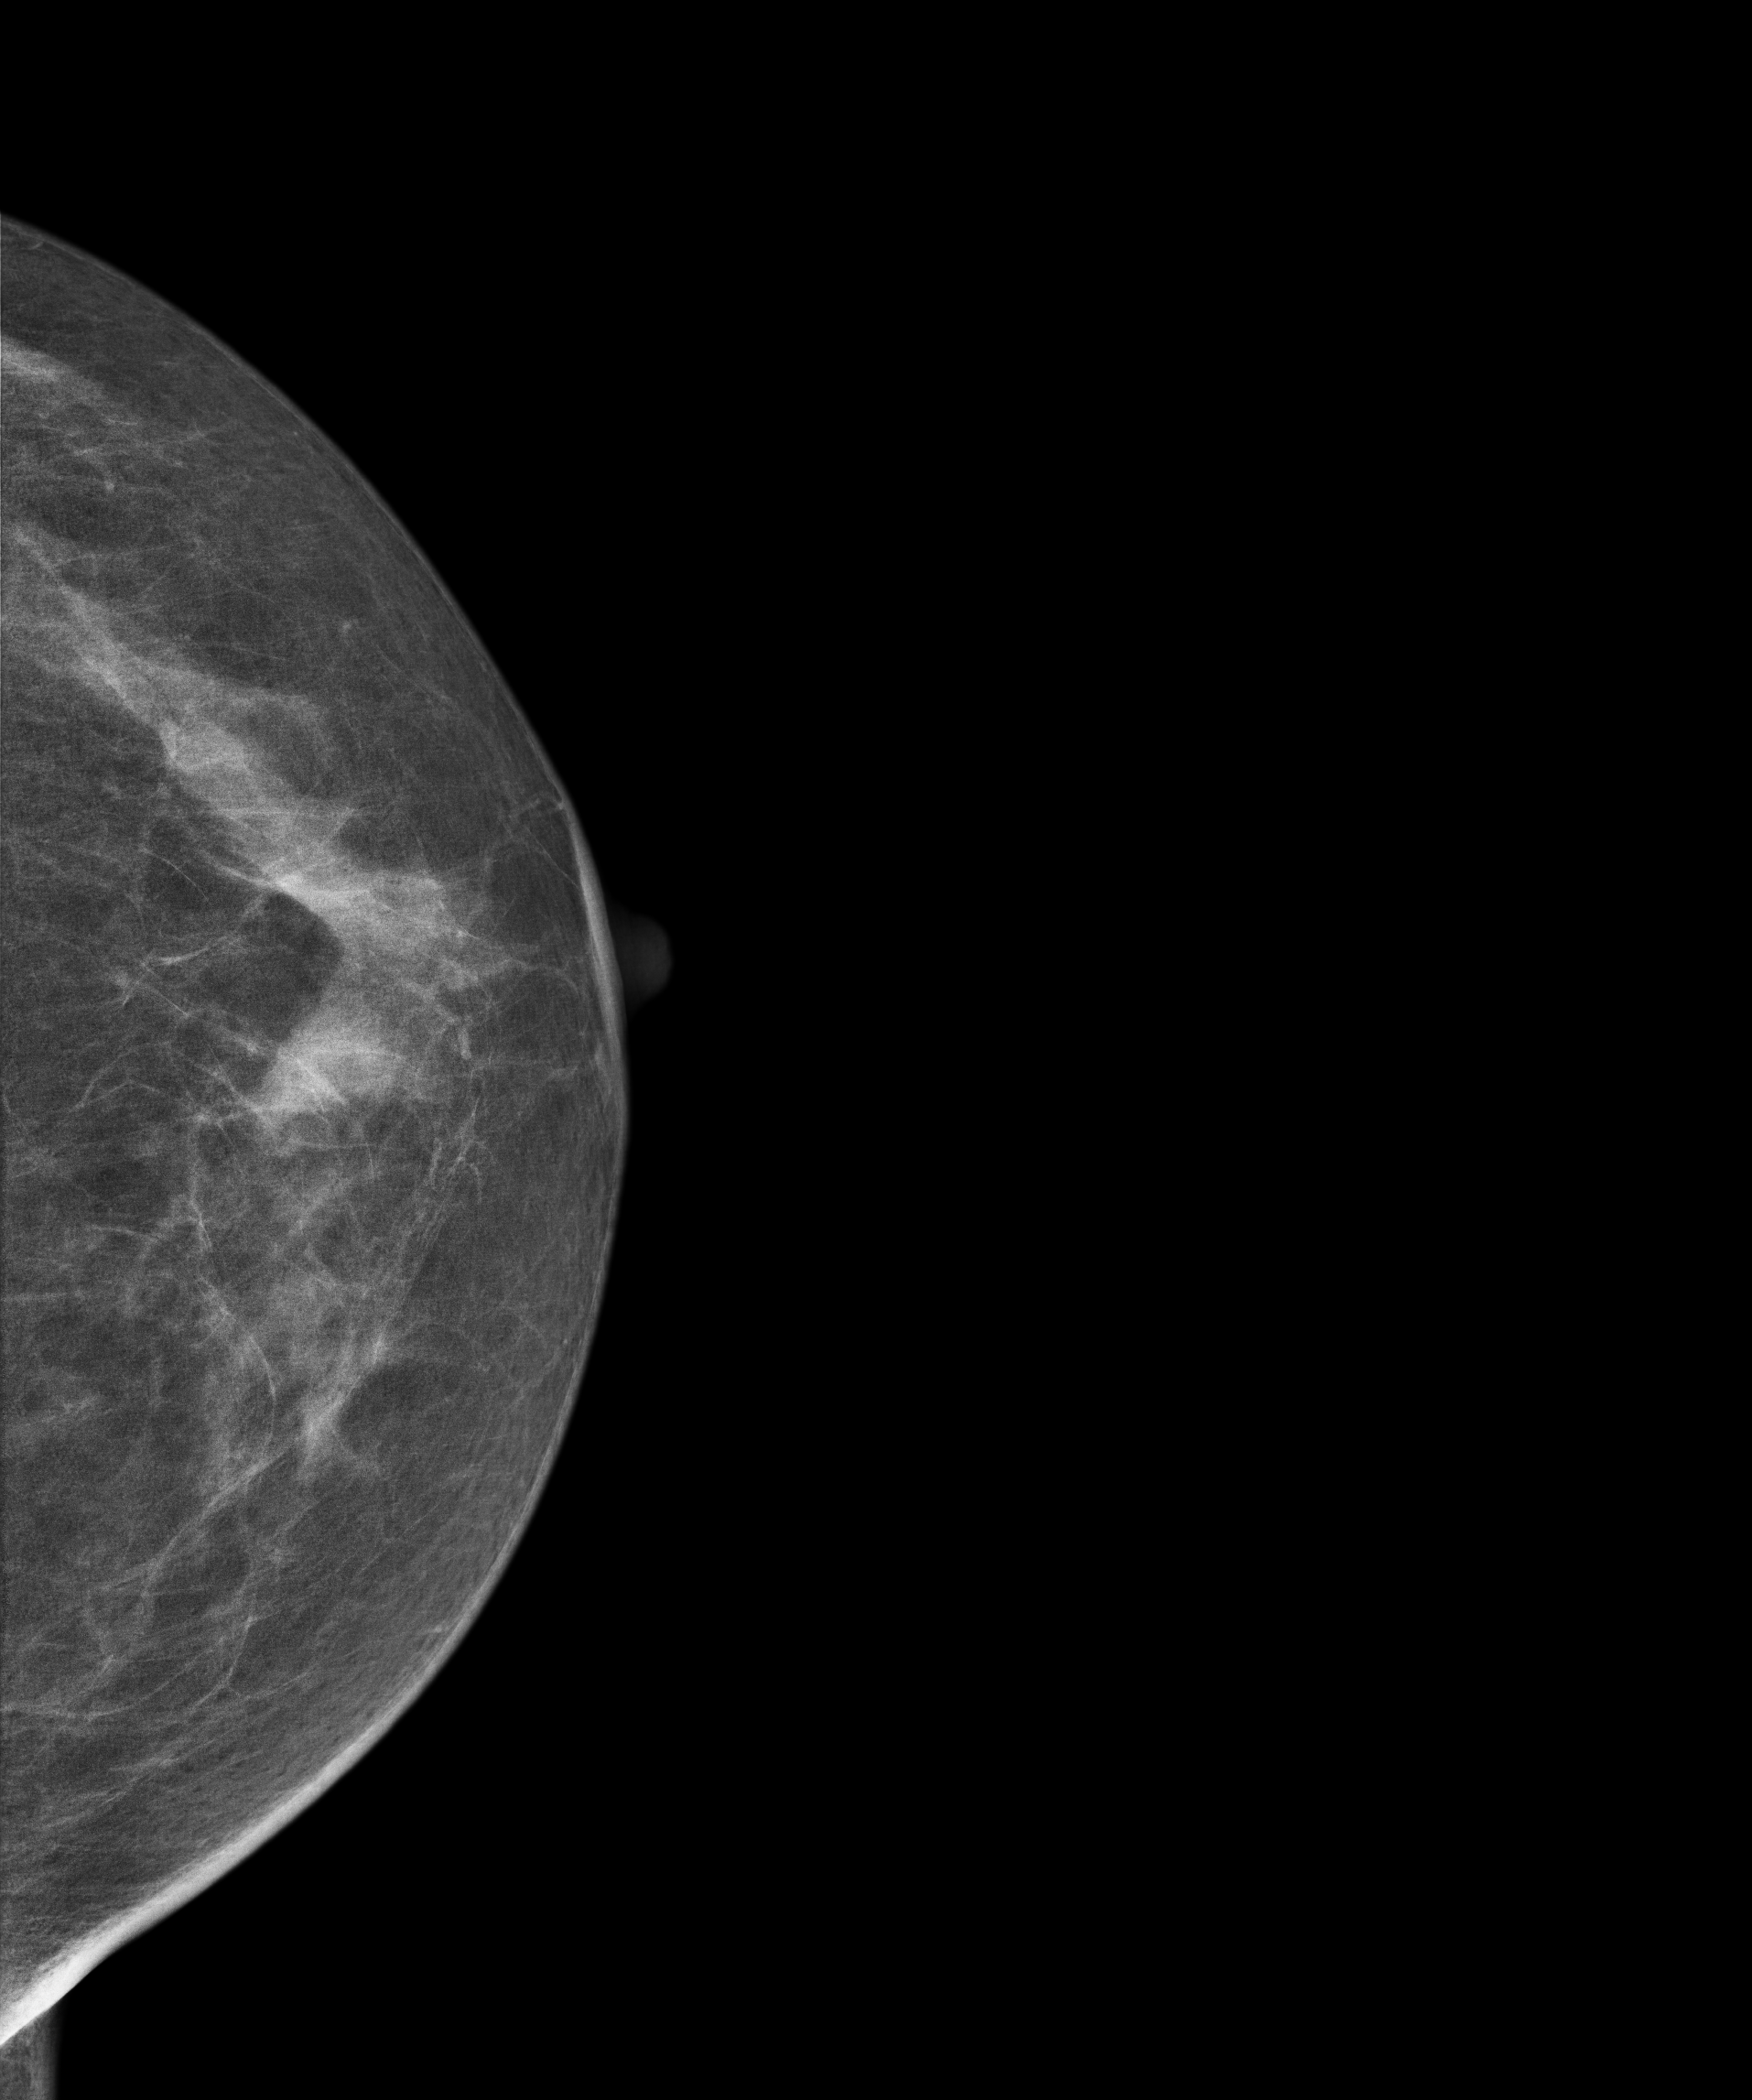
Digital mammography. Left breast, cranio-caudal projection. 64-year-old patient.
This breast has a mass, biopsy-confirmed malignant.